Digital mammography. Right breast, medio-lateral oblique projection. Patient age 51.
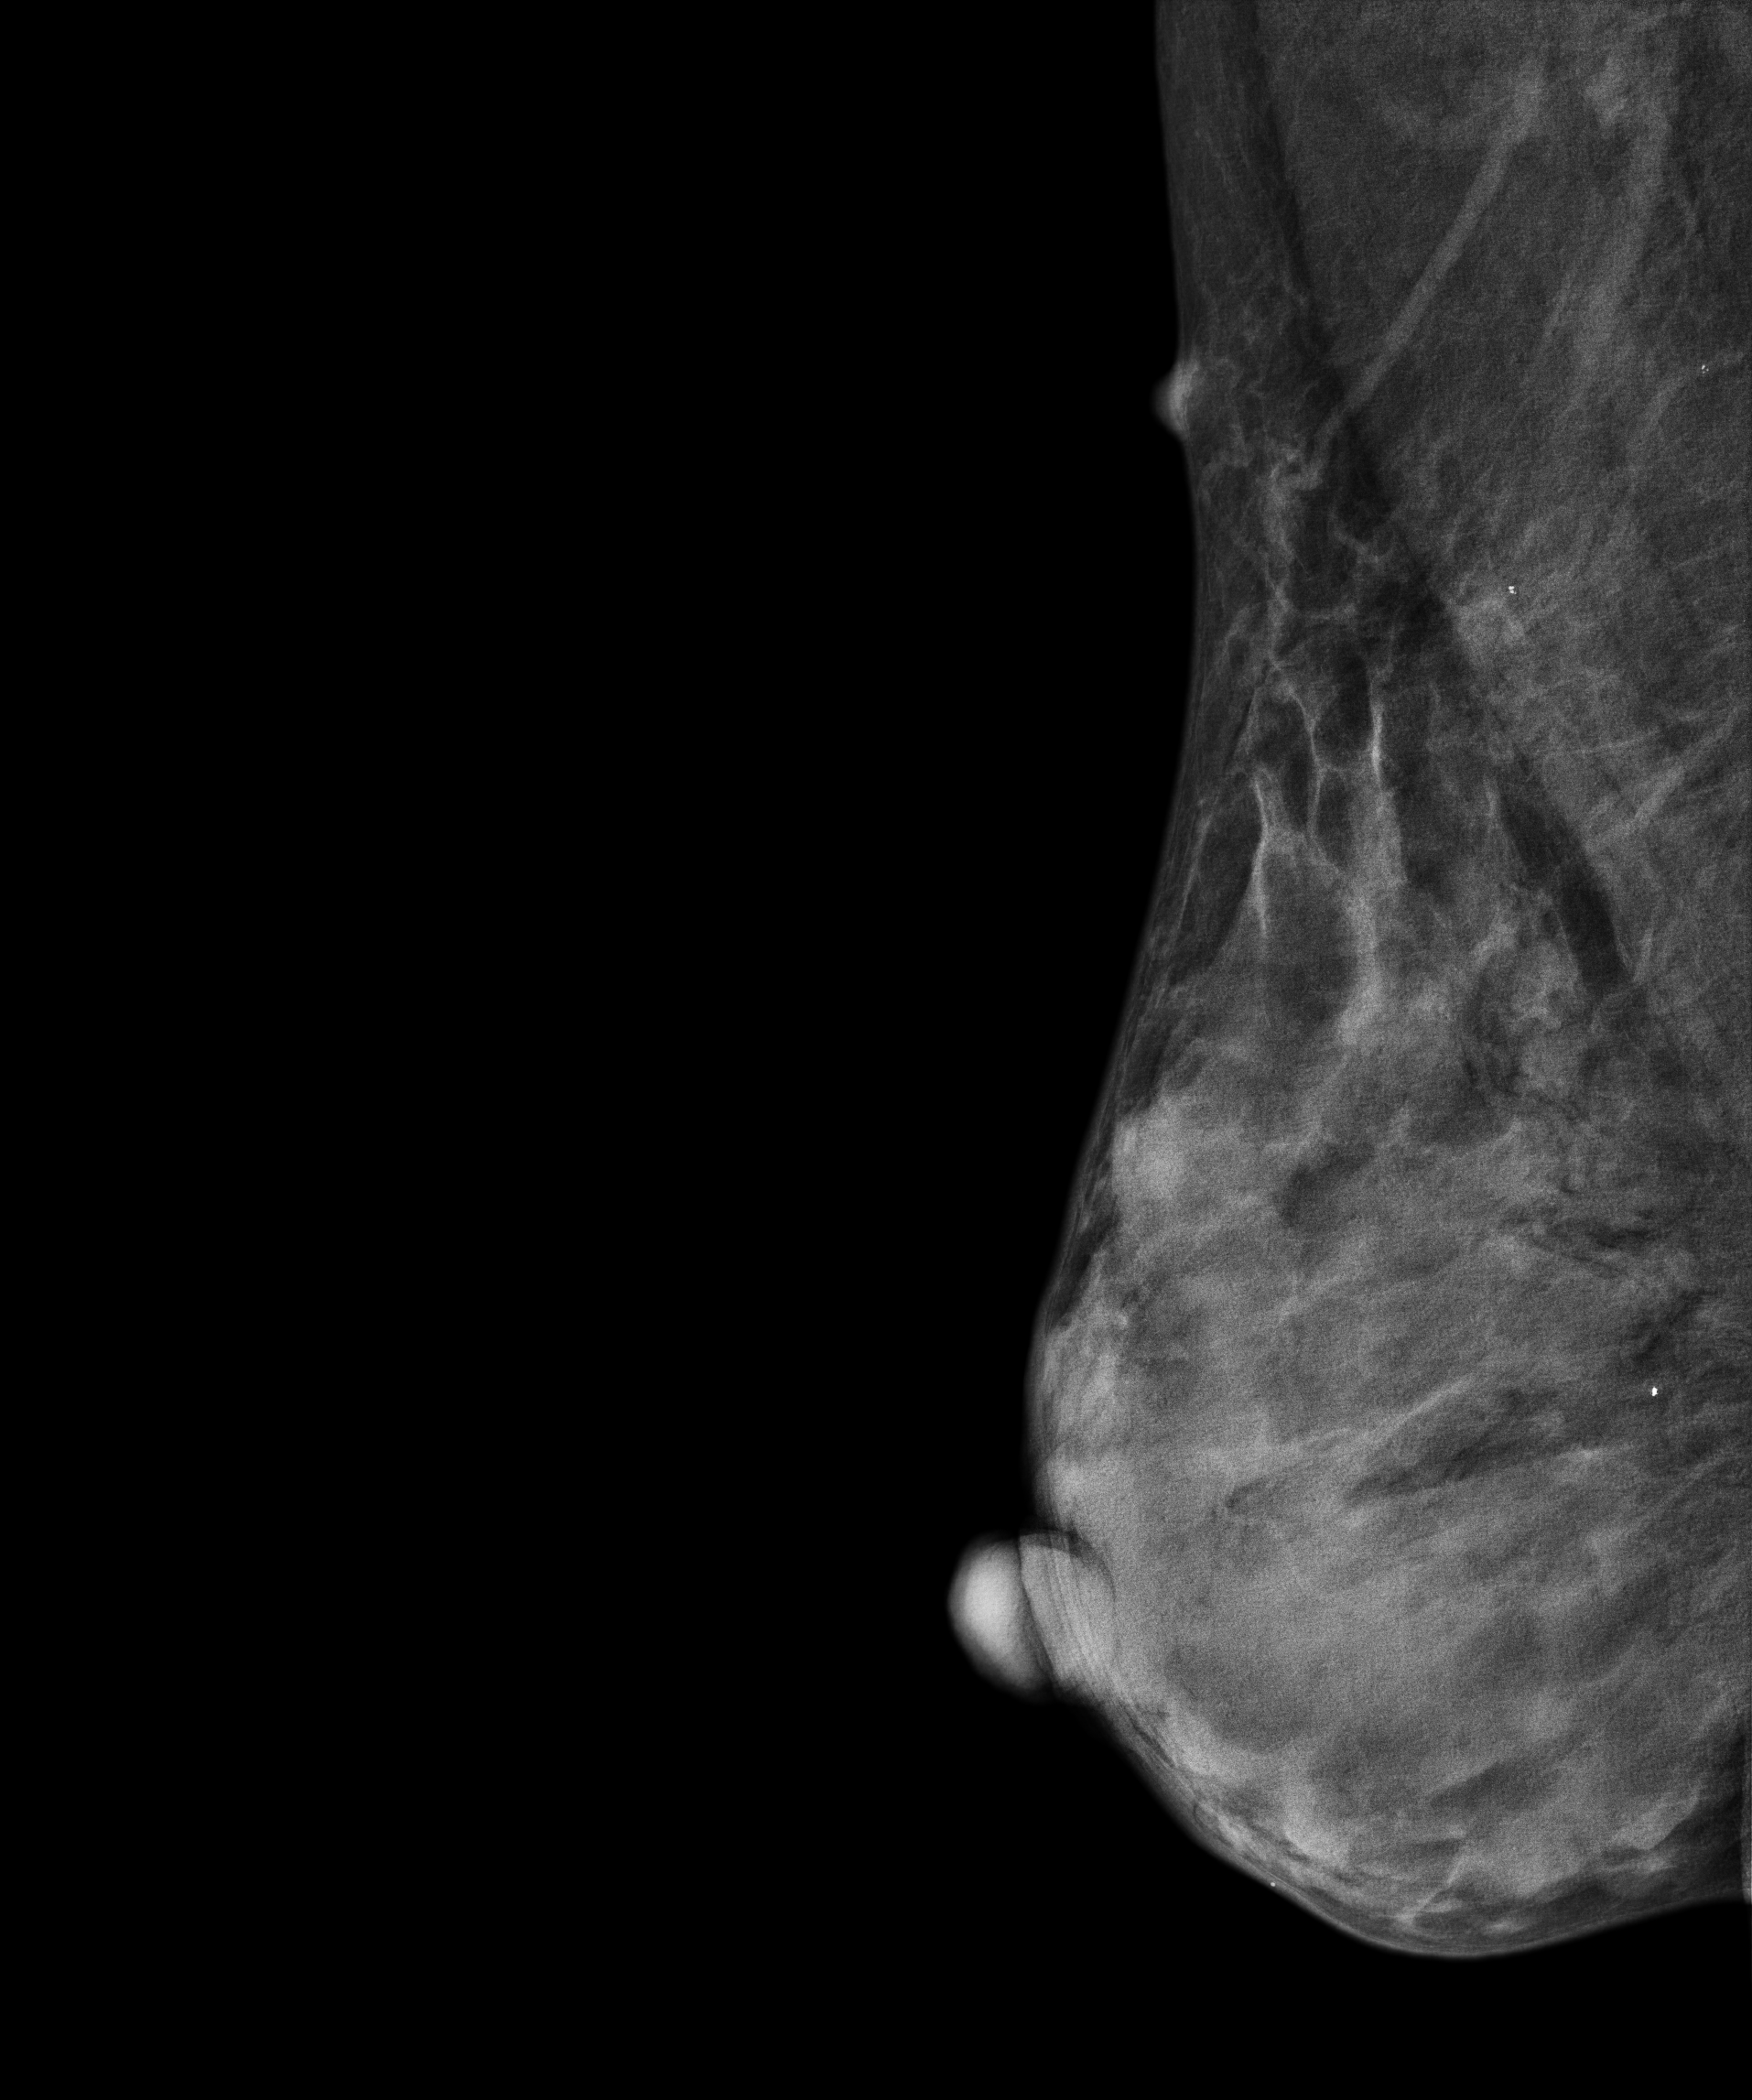
Contralateral breast — no documented abnormality on this side.